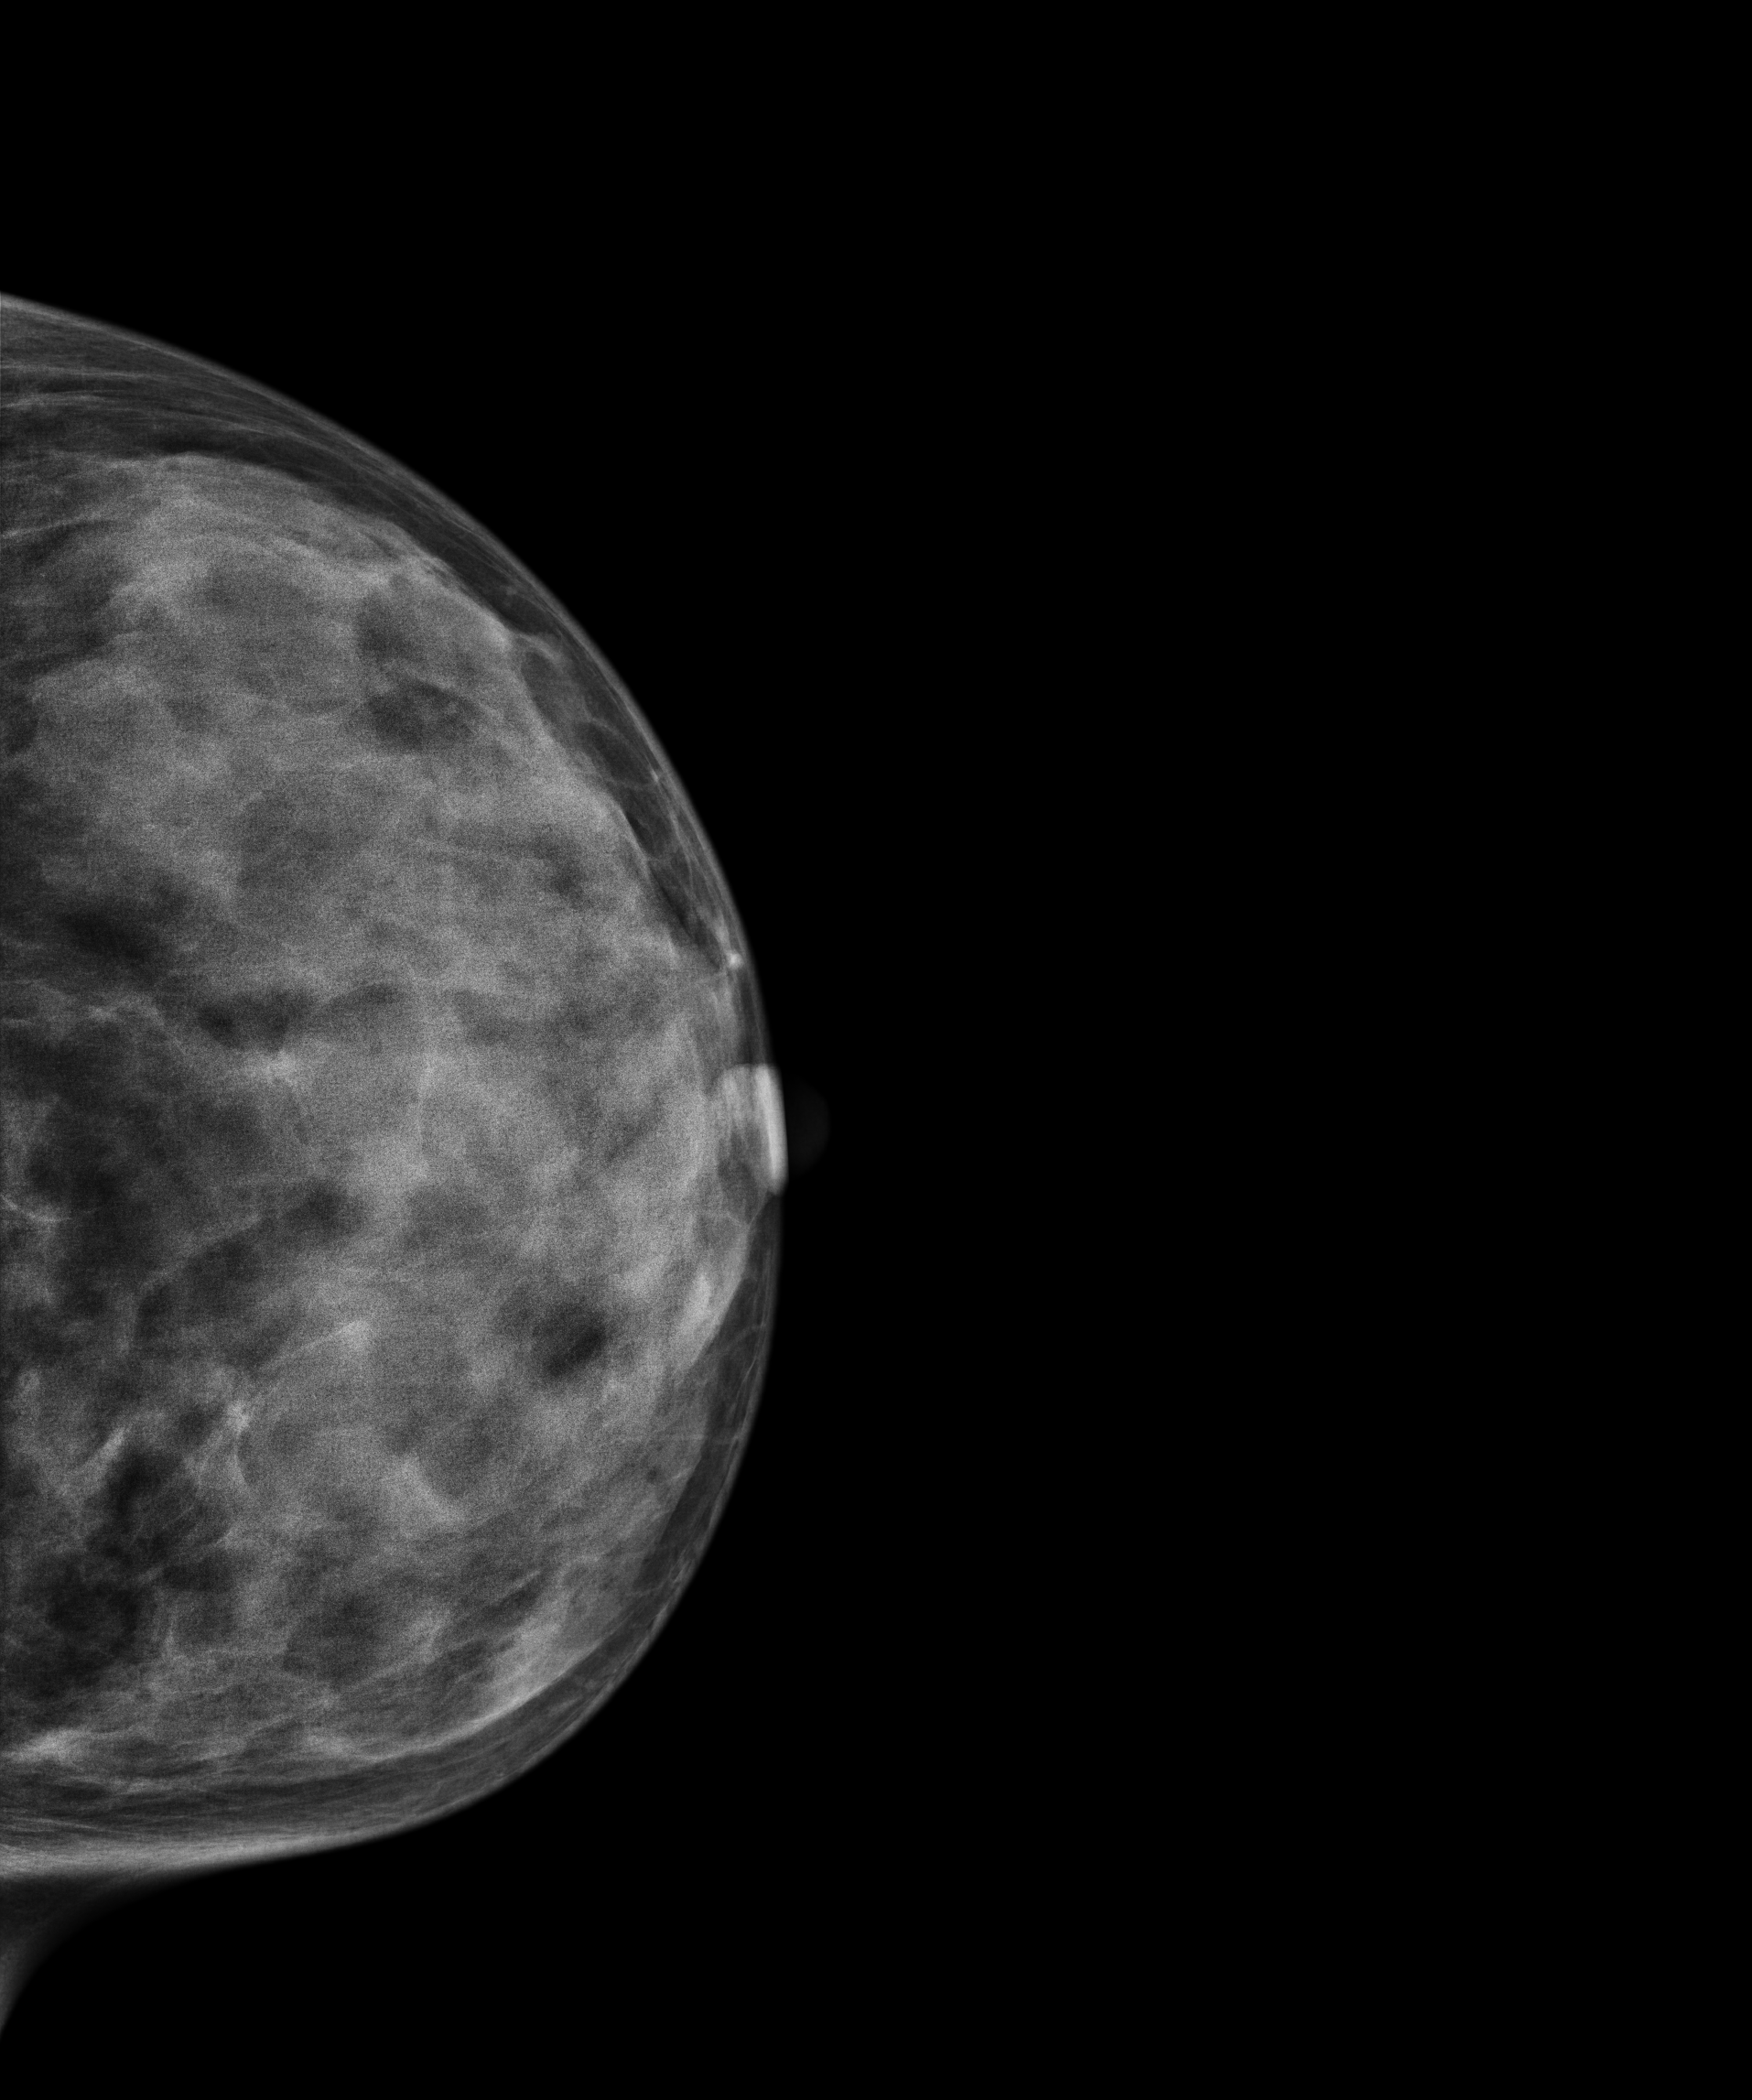
Left-breast mammogram, CC. Patient age 26.
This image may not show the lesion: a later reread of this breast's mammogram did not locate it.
This breast has a mass, biopsy-confirmed benign.